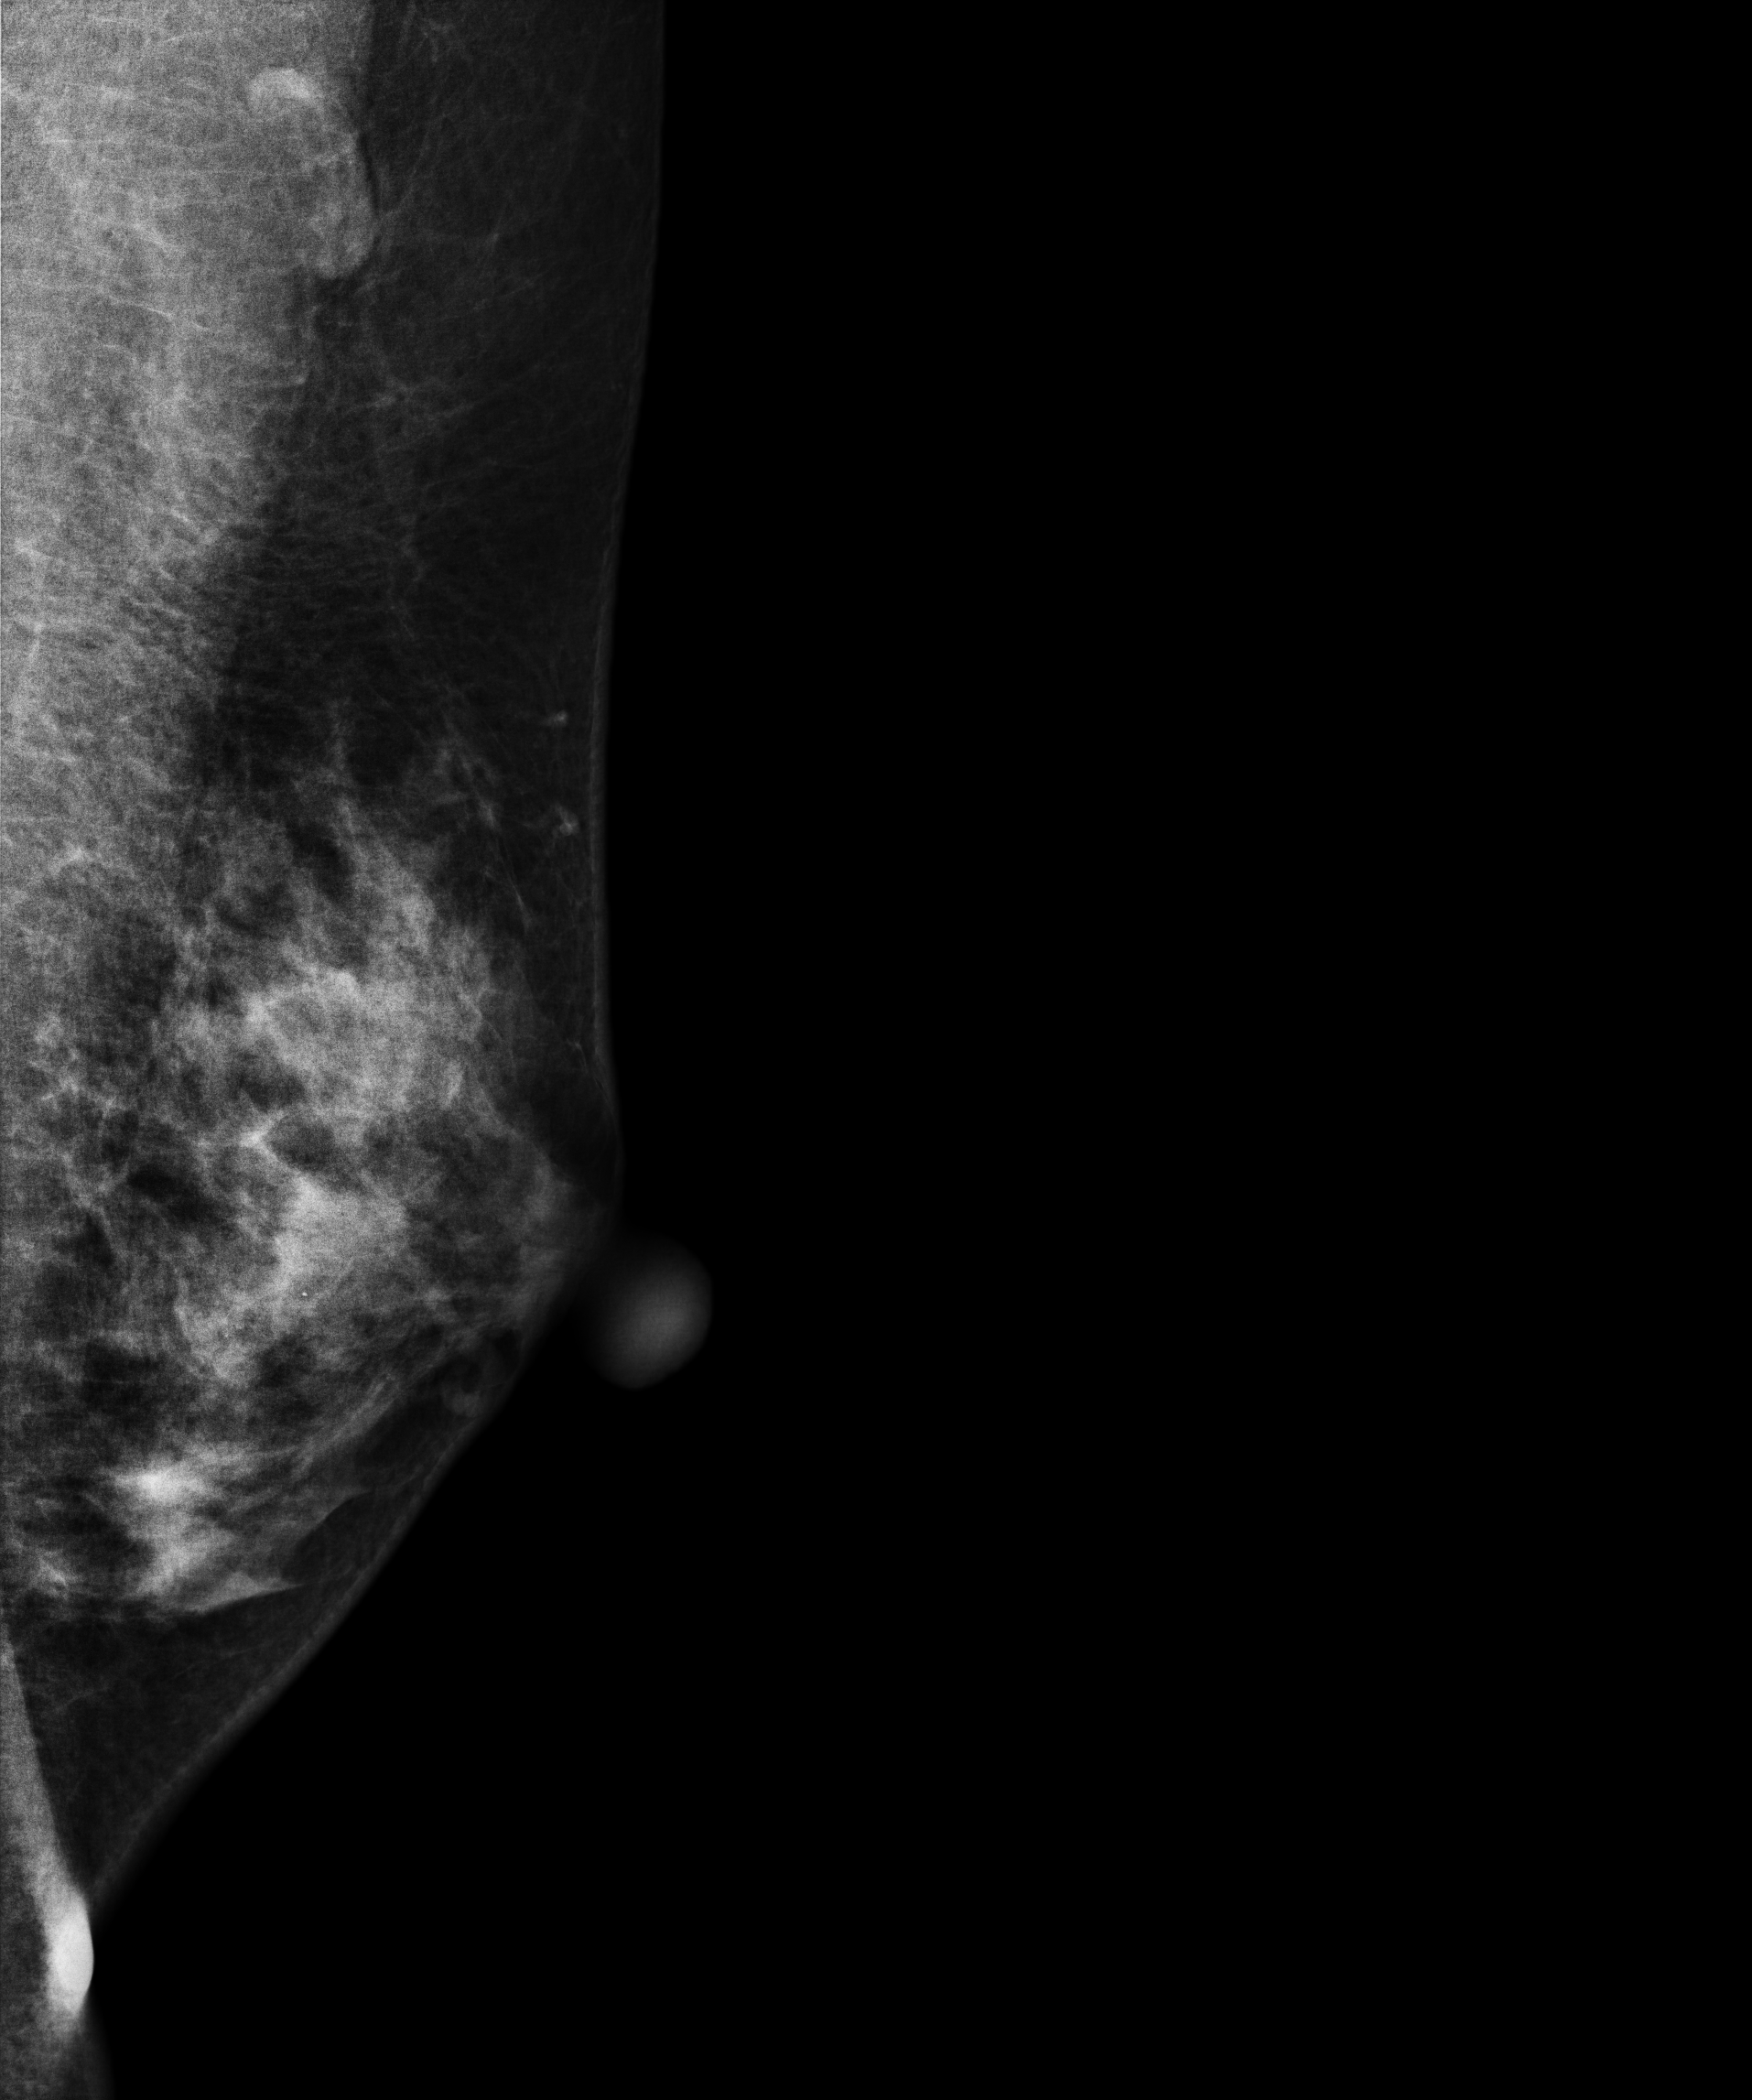
Mammogram, left breast, medio-lateral oblique view. Patient age 42.
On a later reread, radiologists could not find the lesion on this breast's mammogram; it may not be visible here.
This breast has a mass and calcifications, histologically confirmed malignant.